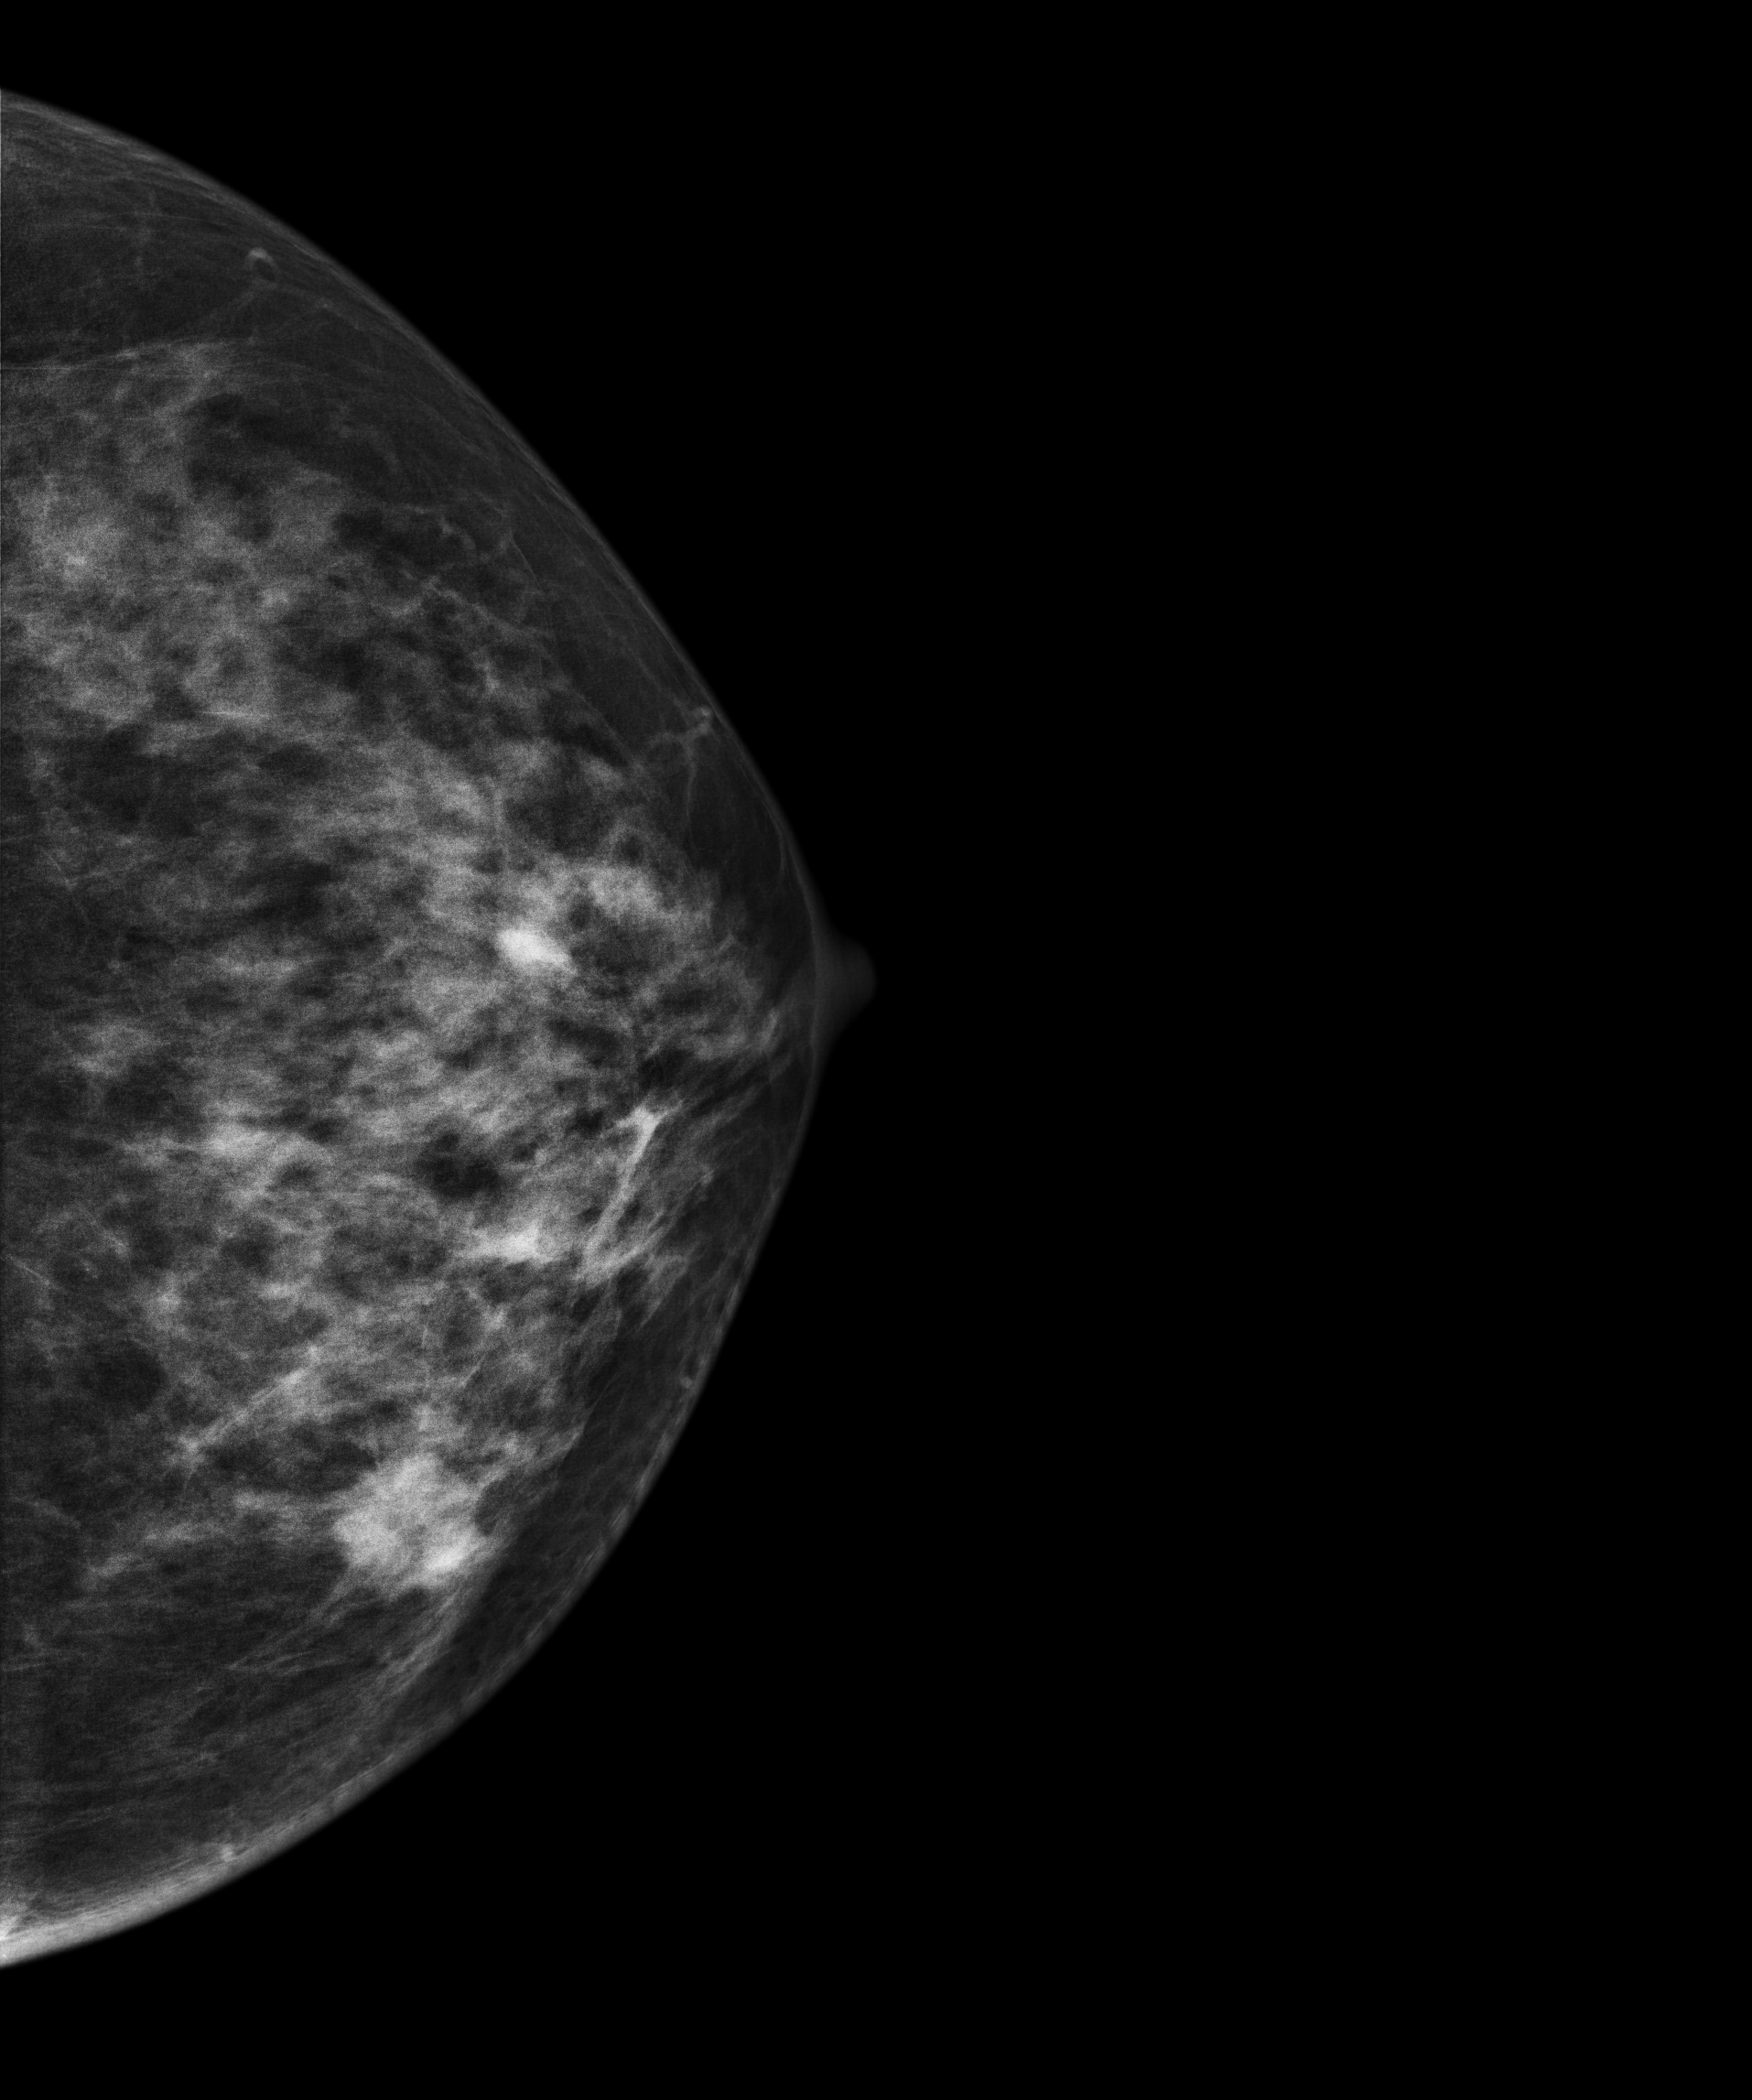
Cranio-caudal mammogram of the left breast. Patient age 53.
This breast has a mass, pathology-confirmed malignant. Molecular subtype: luminal B.